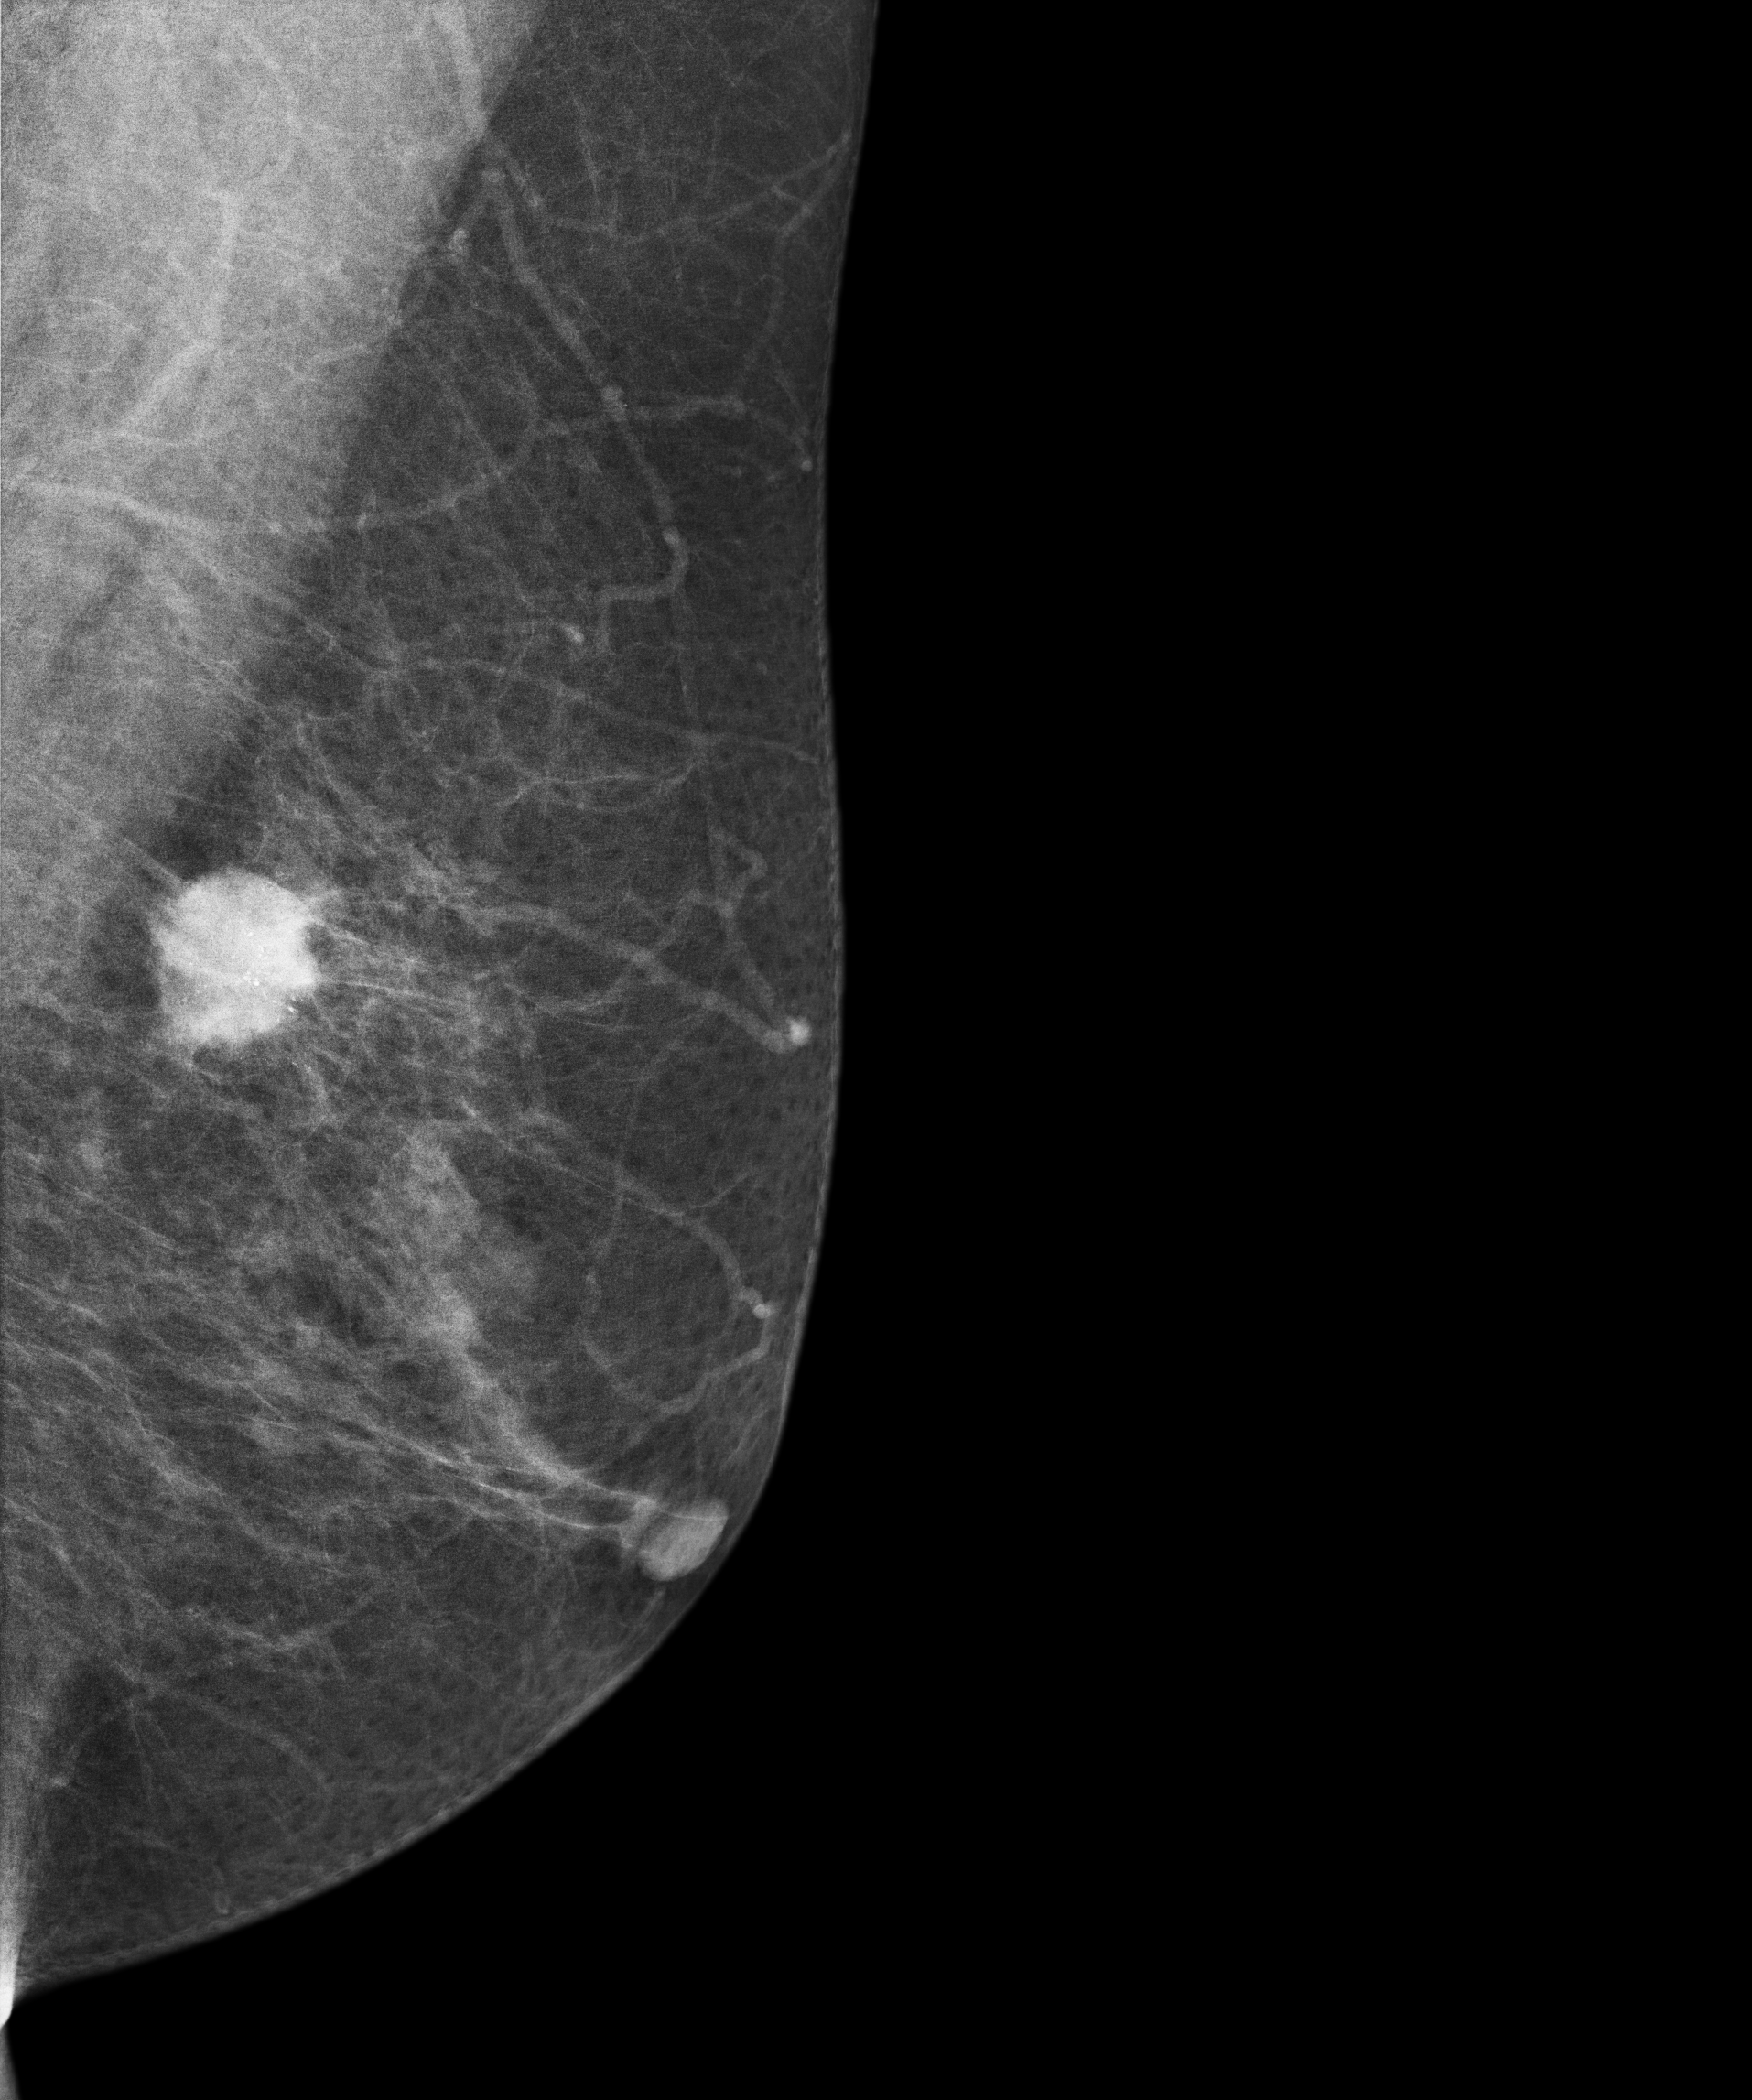
Mammogram — left medio-lateral oblique. 58-year-old patient.
This breast has a mass and calcifications, biopsy-proven malignant.